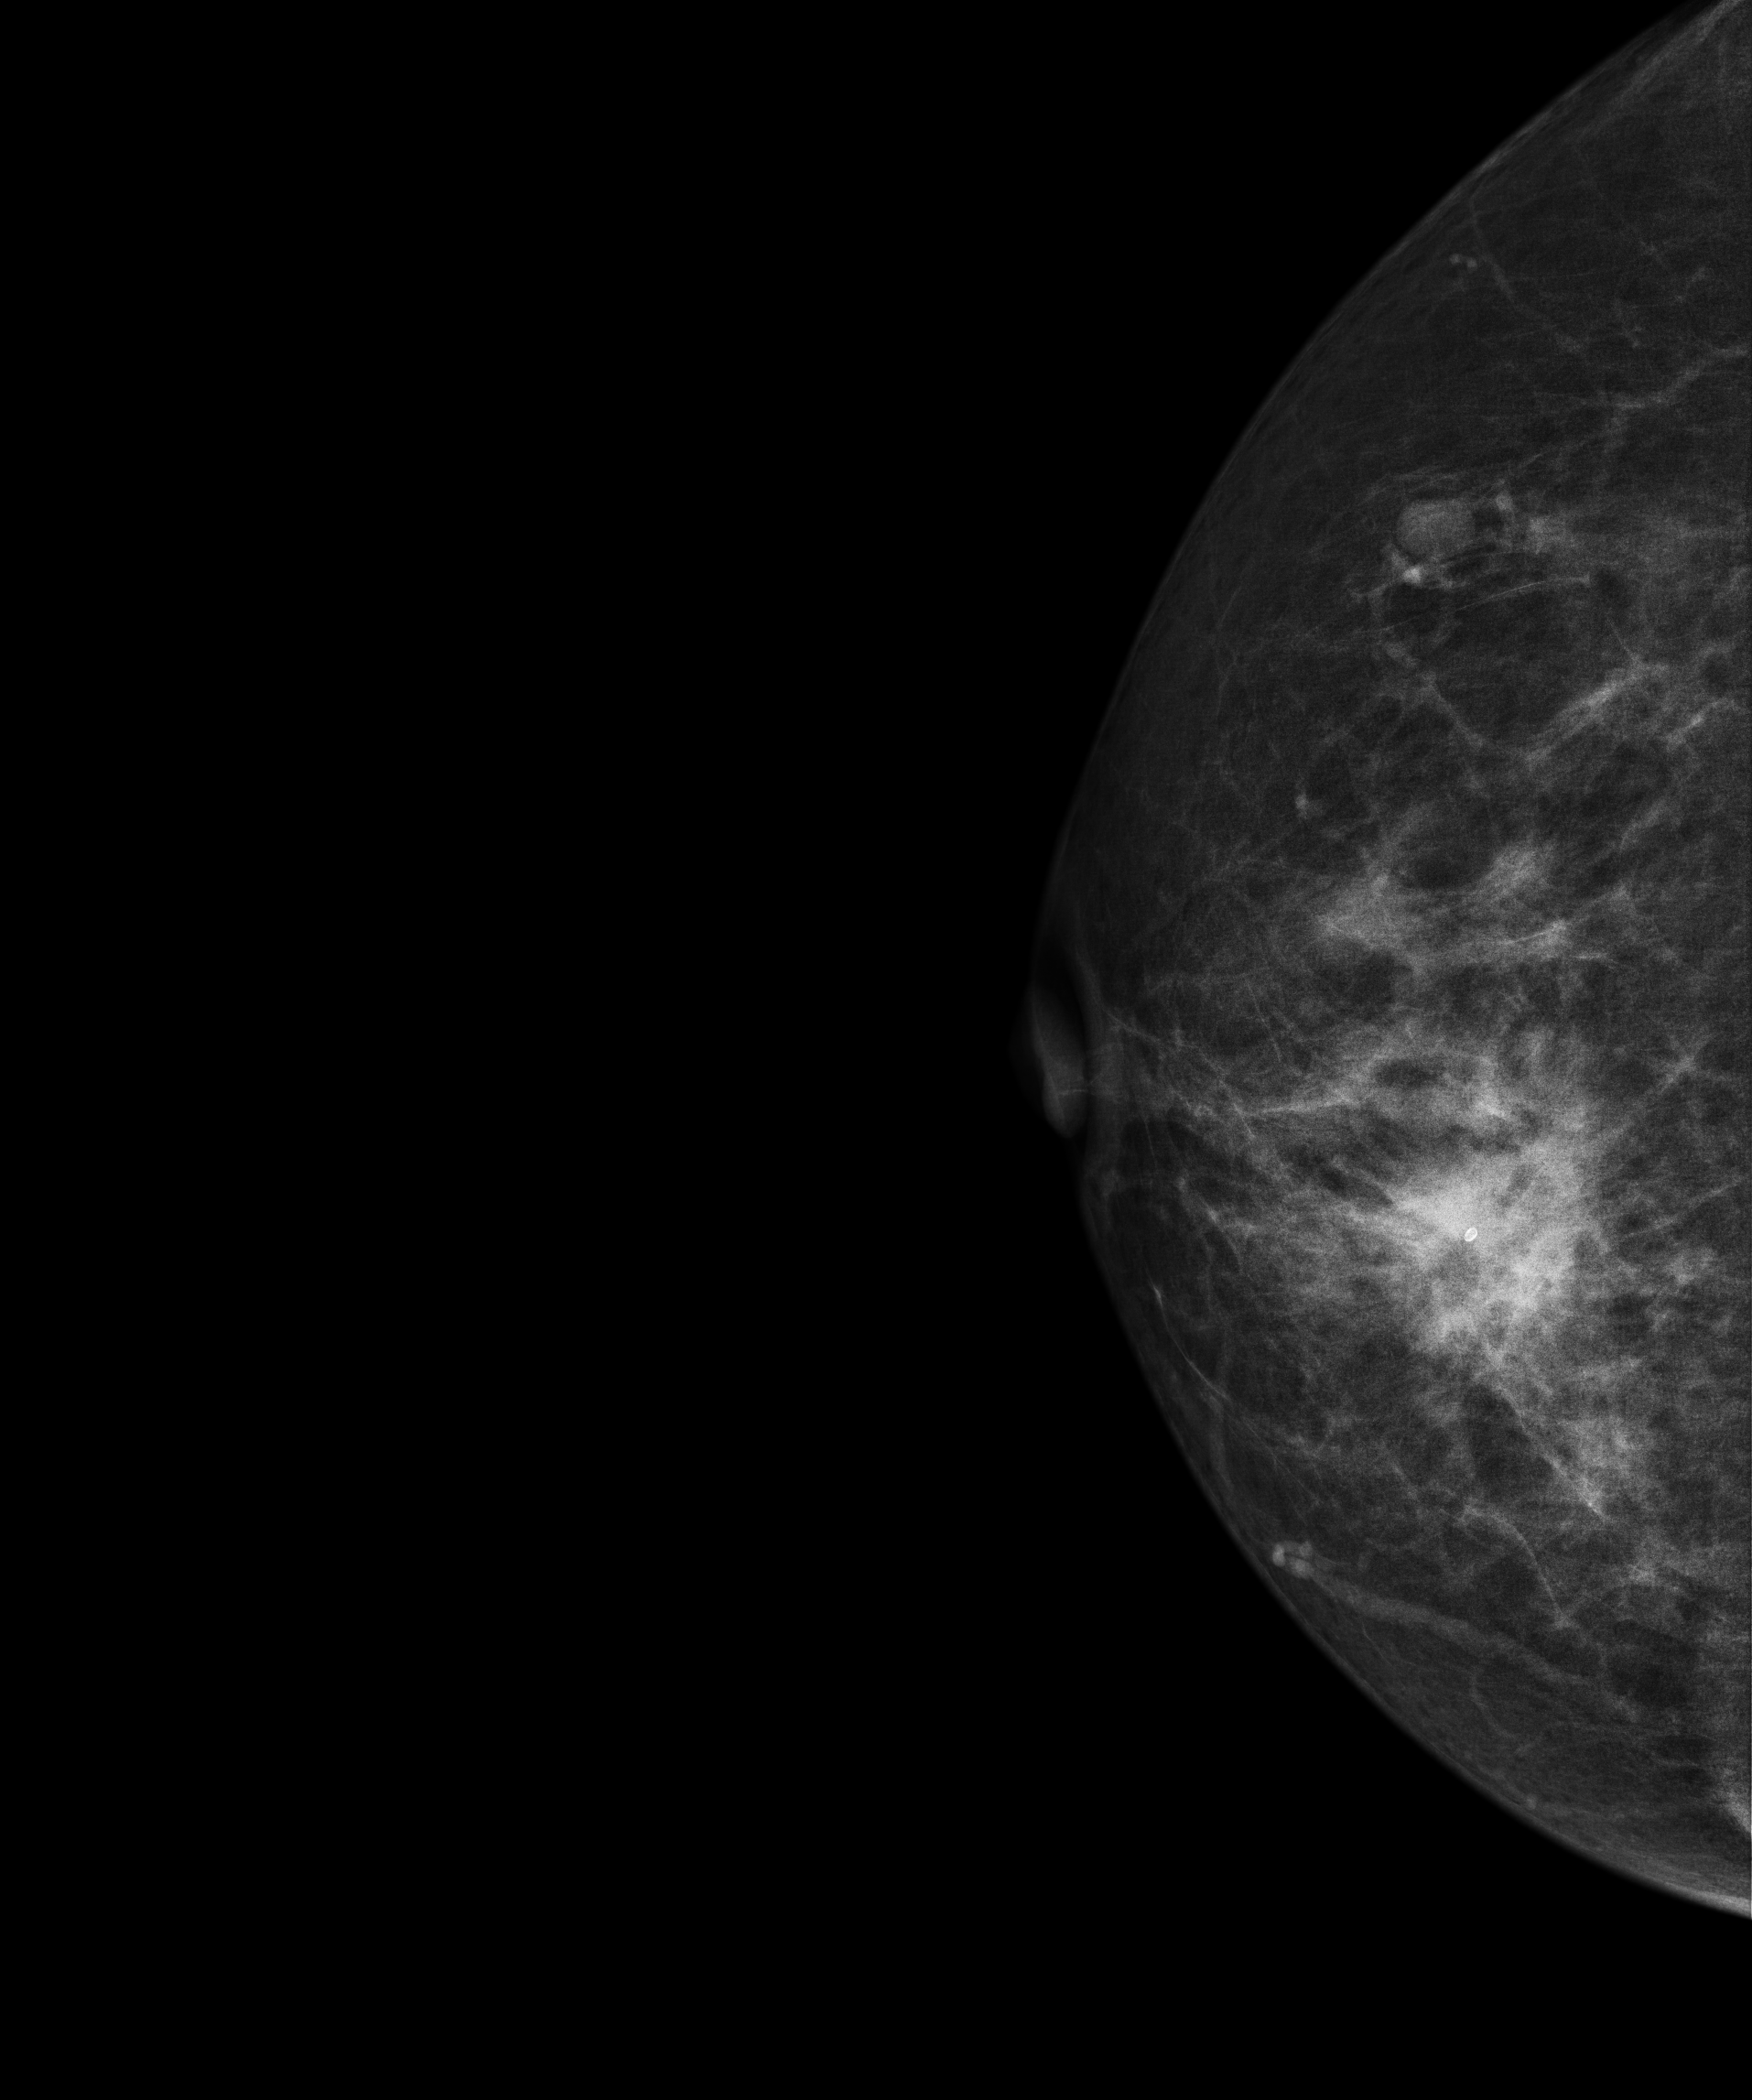
CC mammogram of the right breast. 59 y/o patient.
This breast has a mass, pathology-confirmed malignant. Molecular subtype: HER2-enriched.